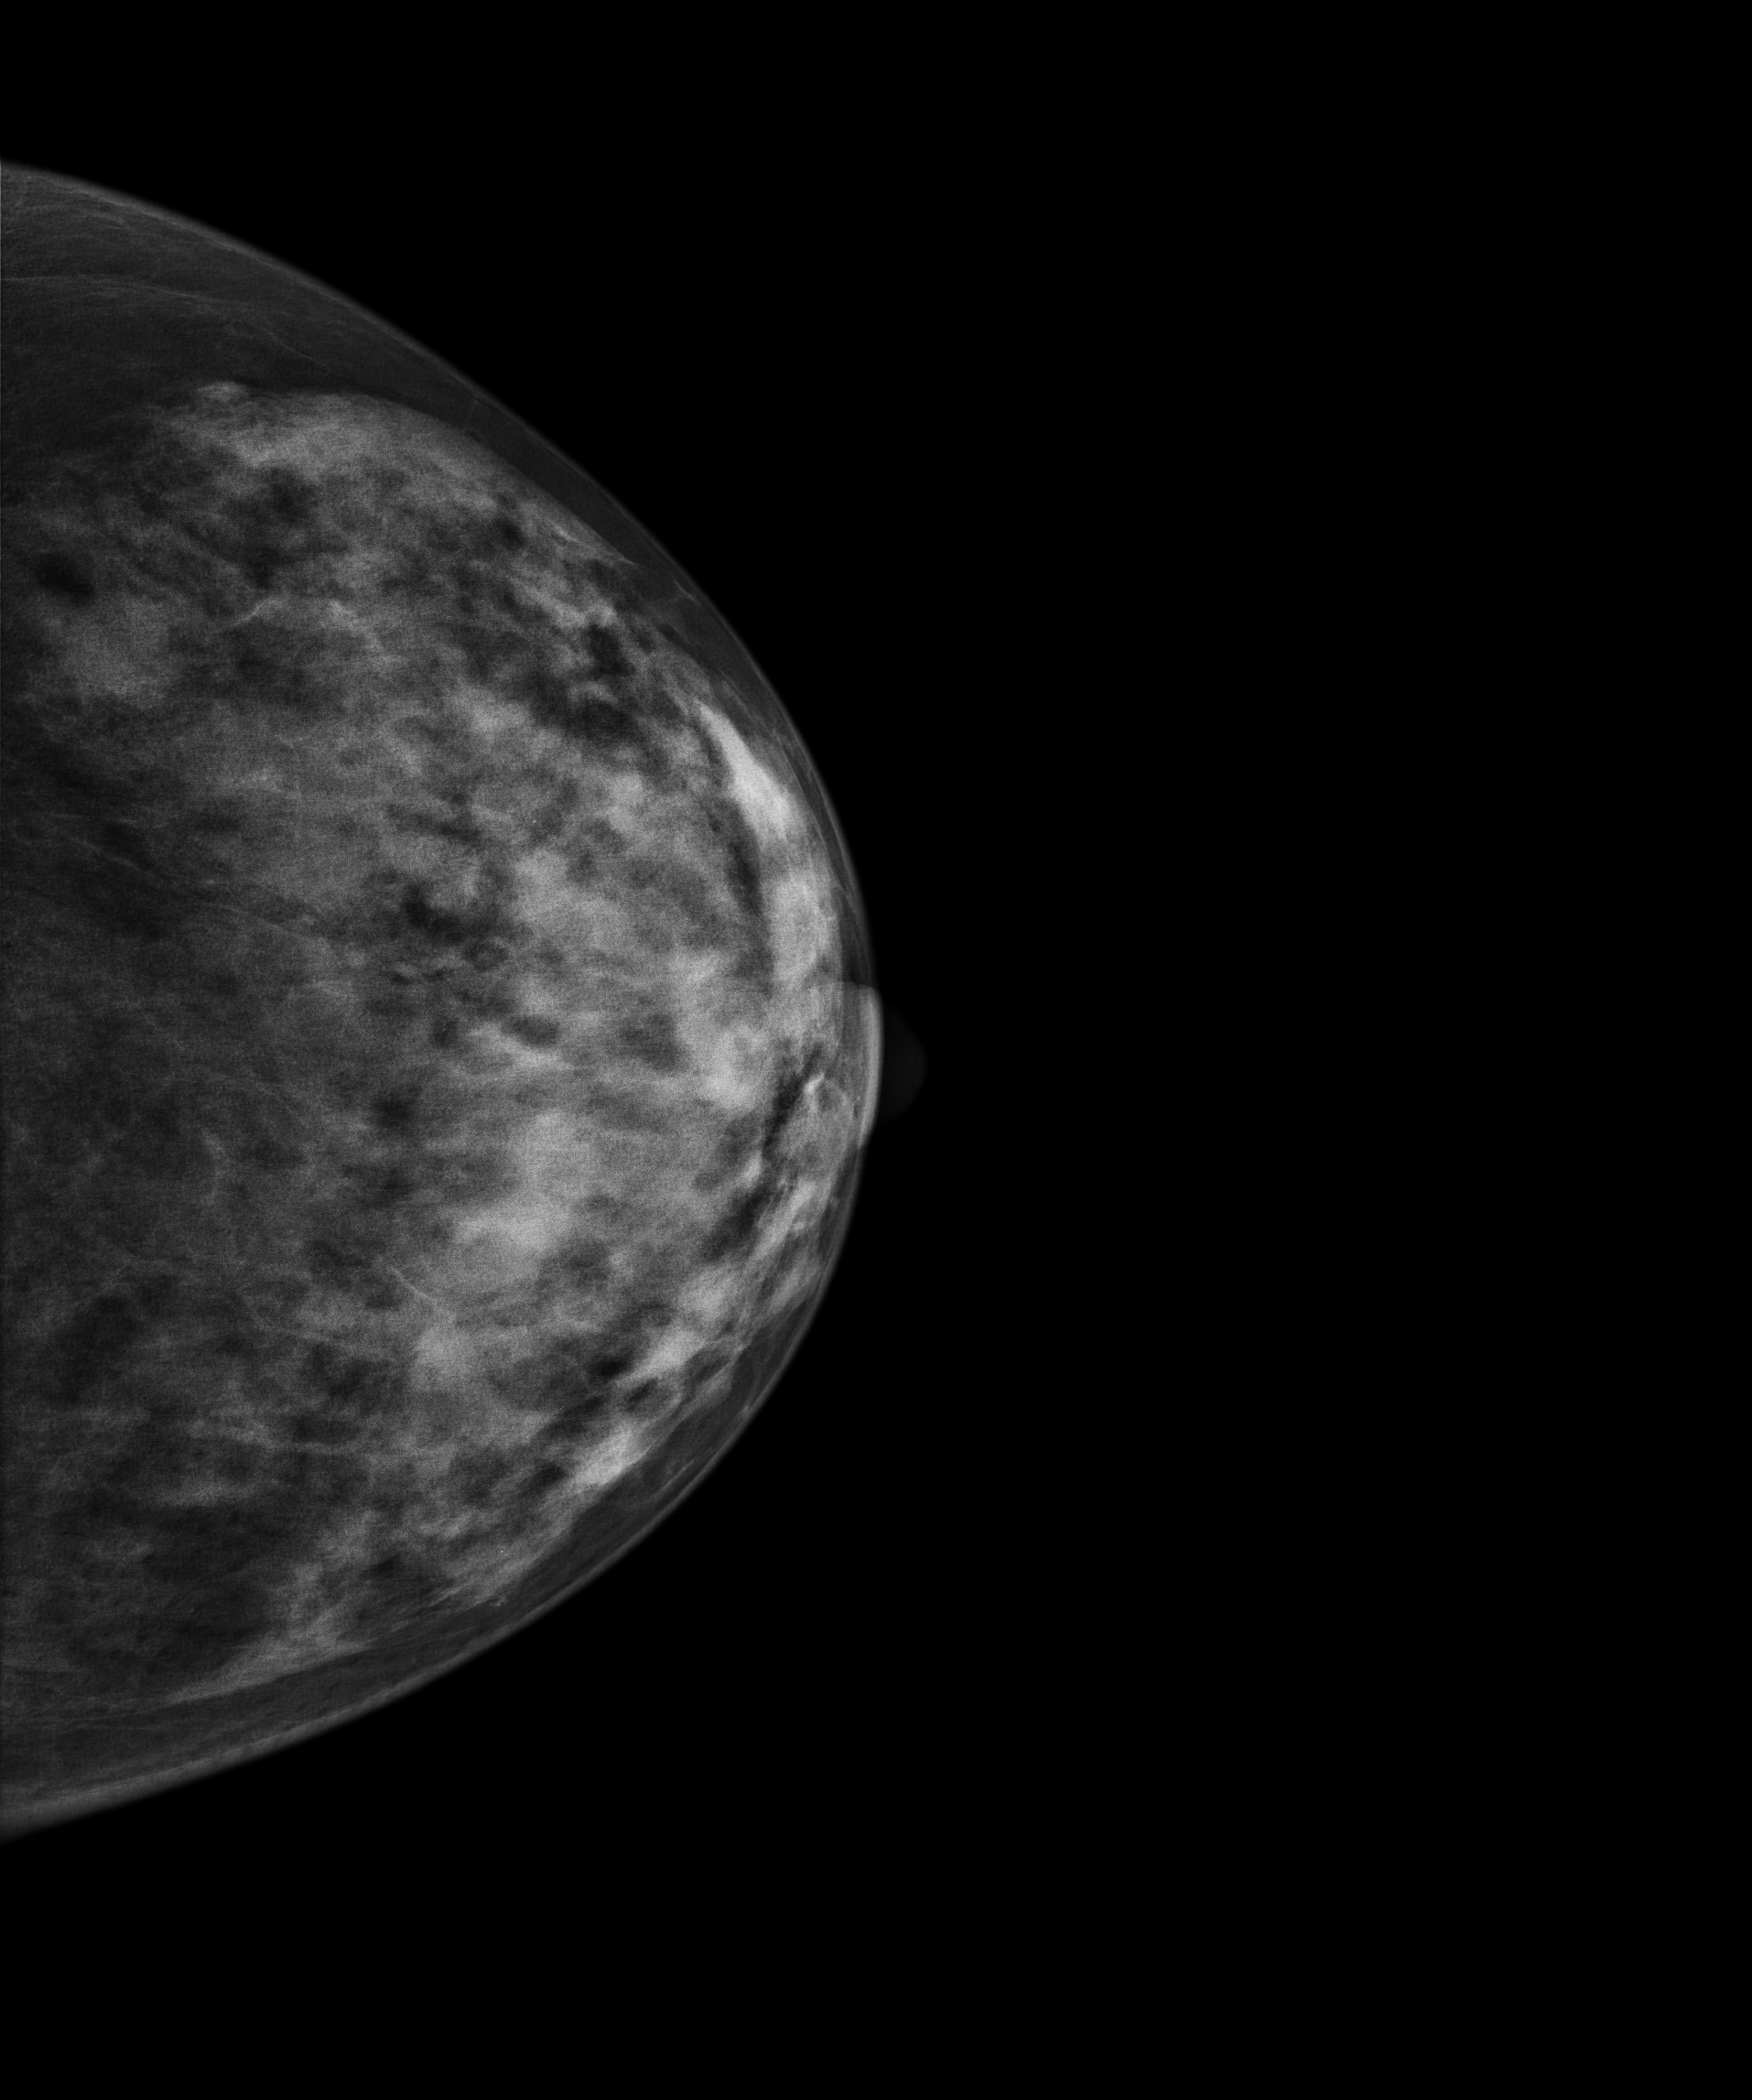
Left-breast mammogram, CC. 61-year-old patient.
Contralateral breast — no documented abnormality on this side.